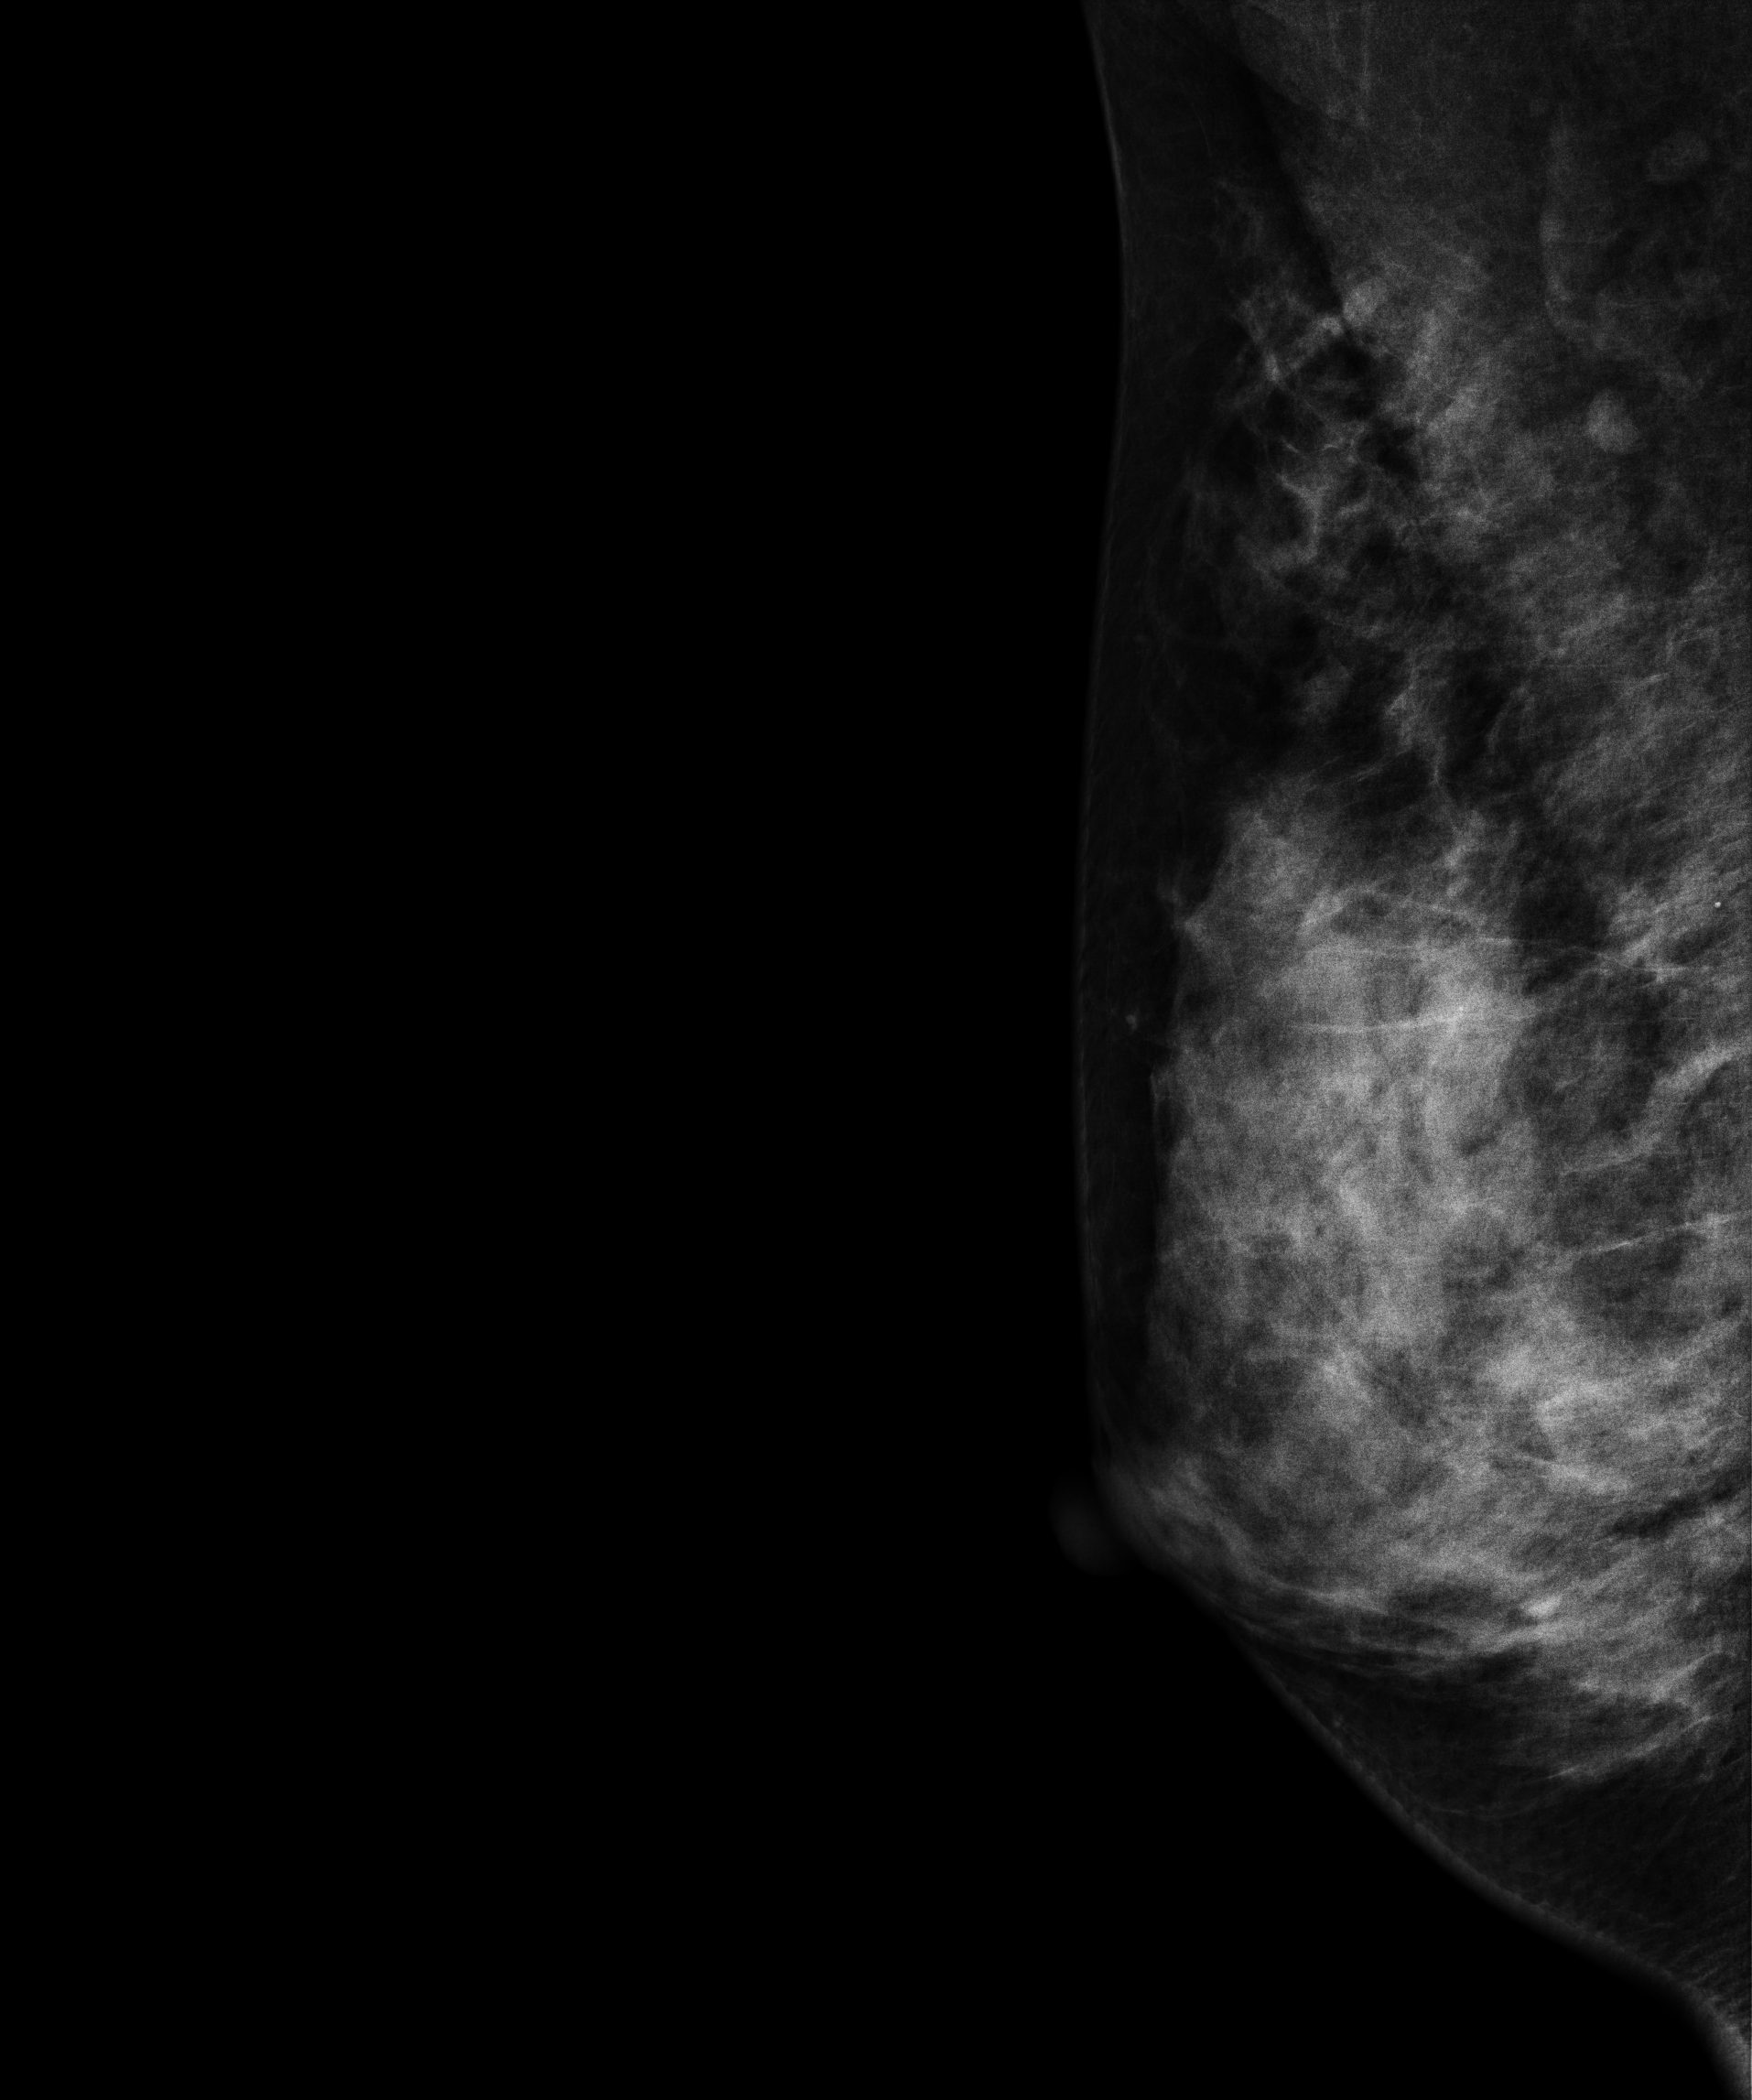
Right-breast mammogram, MLO. 37-year-old patient.
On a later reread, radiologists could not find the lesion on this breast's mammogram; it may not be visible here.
This breast has a mass, biopsy-confirmed malignant. Molecular subtype: luminal B.